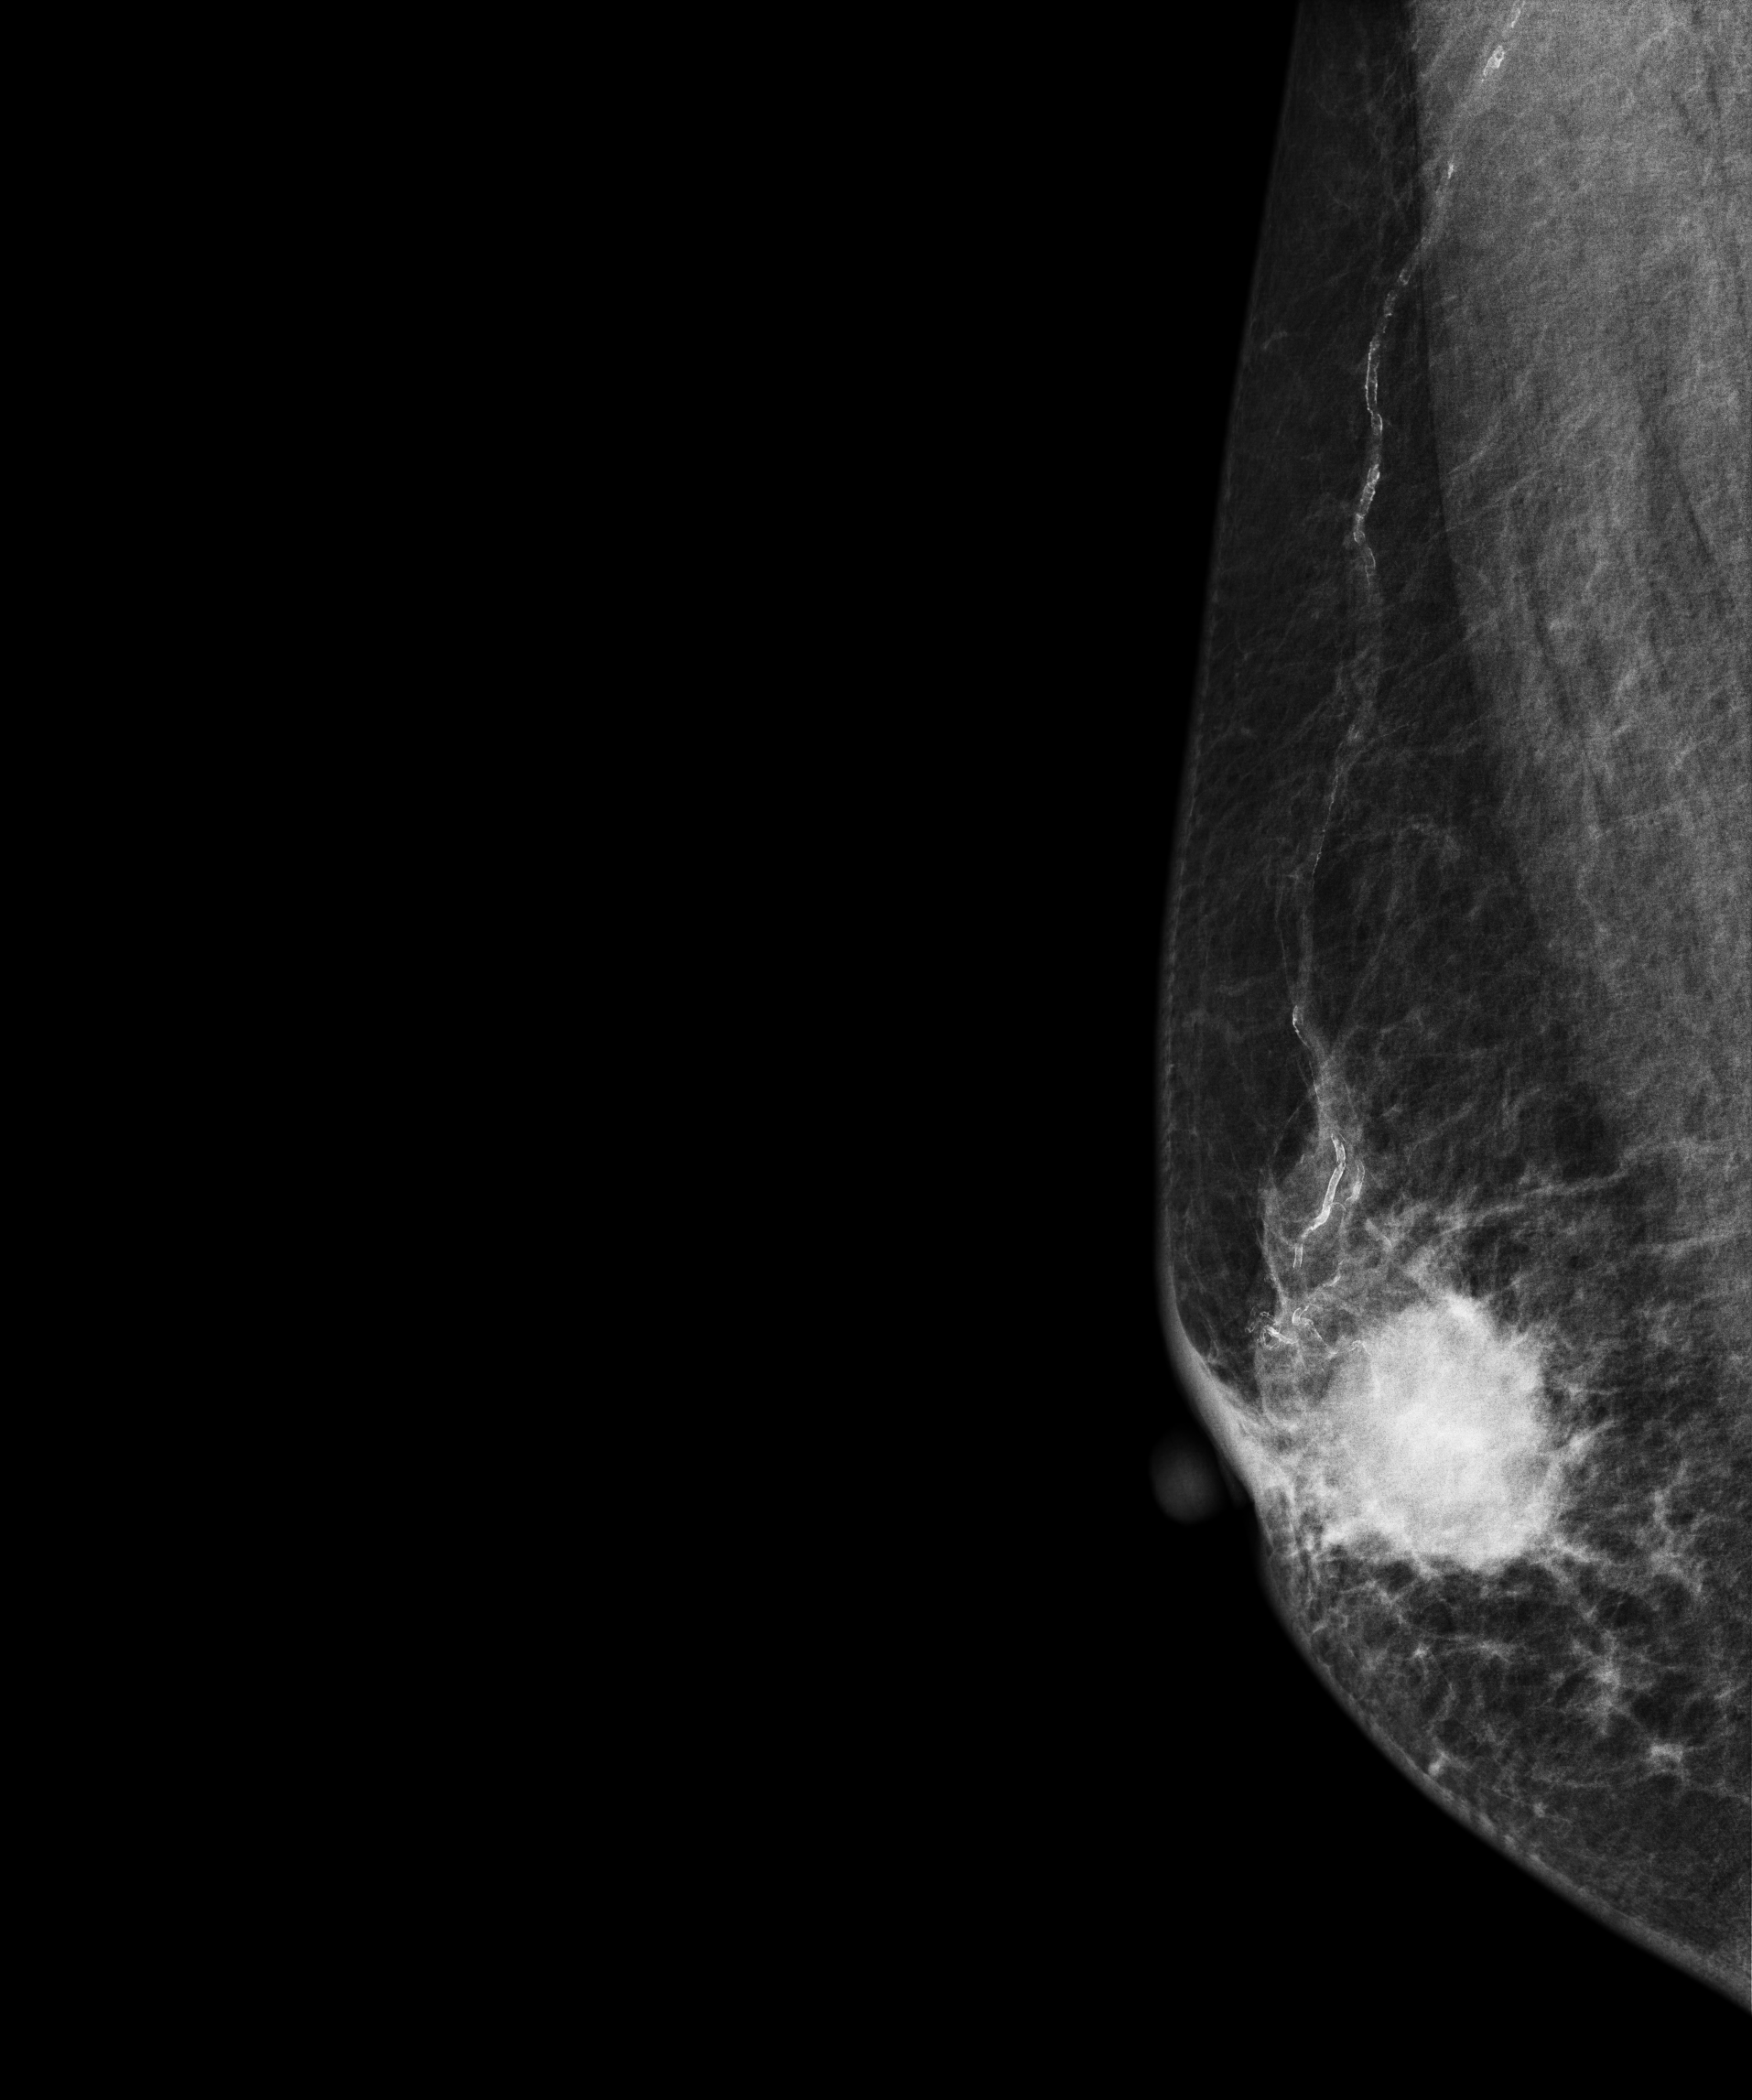
Mammogram — right MLO. Patient age 68.
This breast has a mass, pathology-confirmed malignant. Molecular subtype: luminal B.